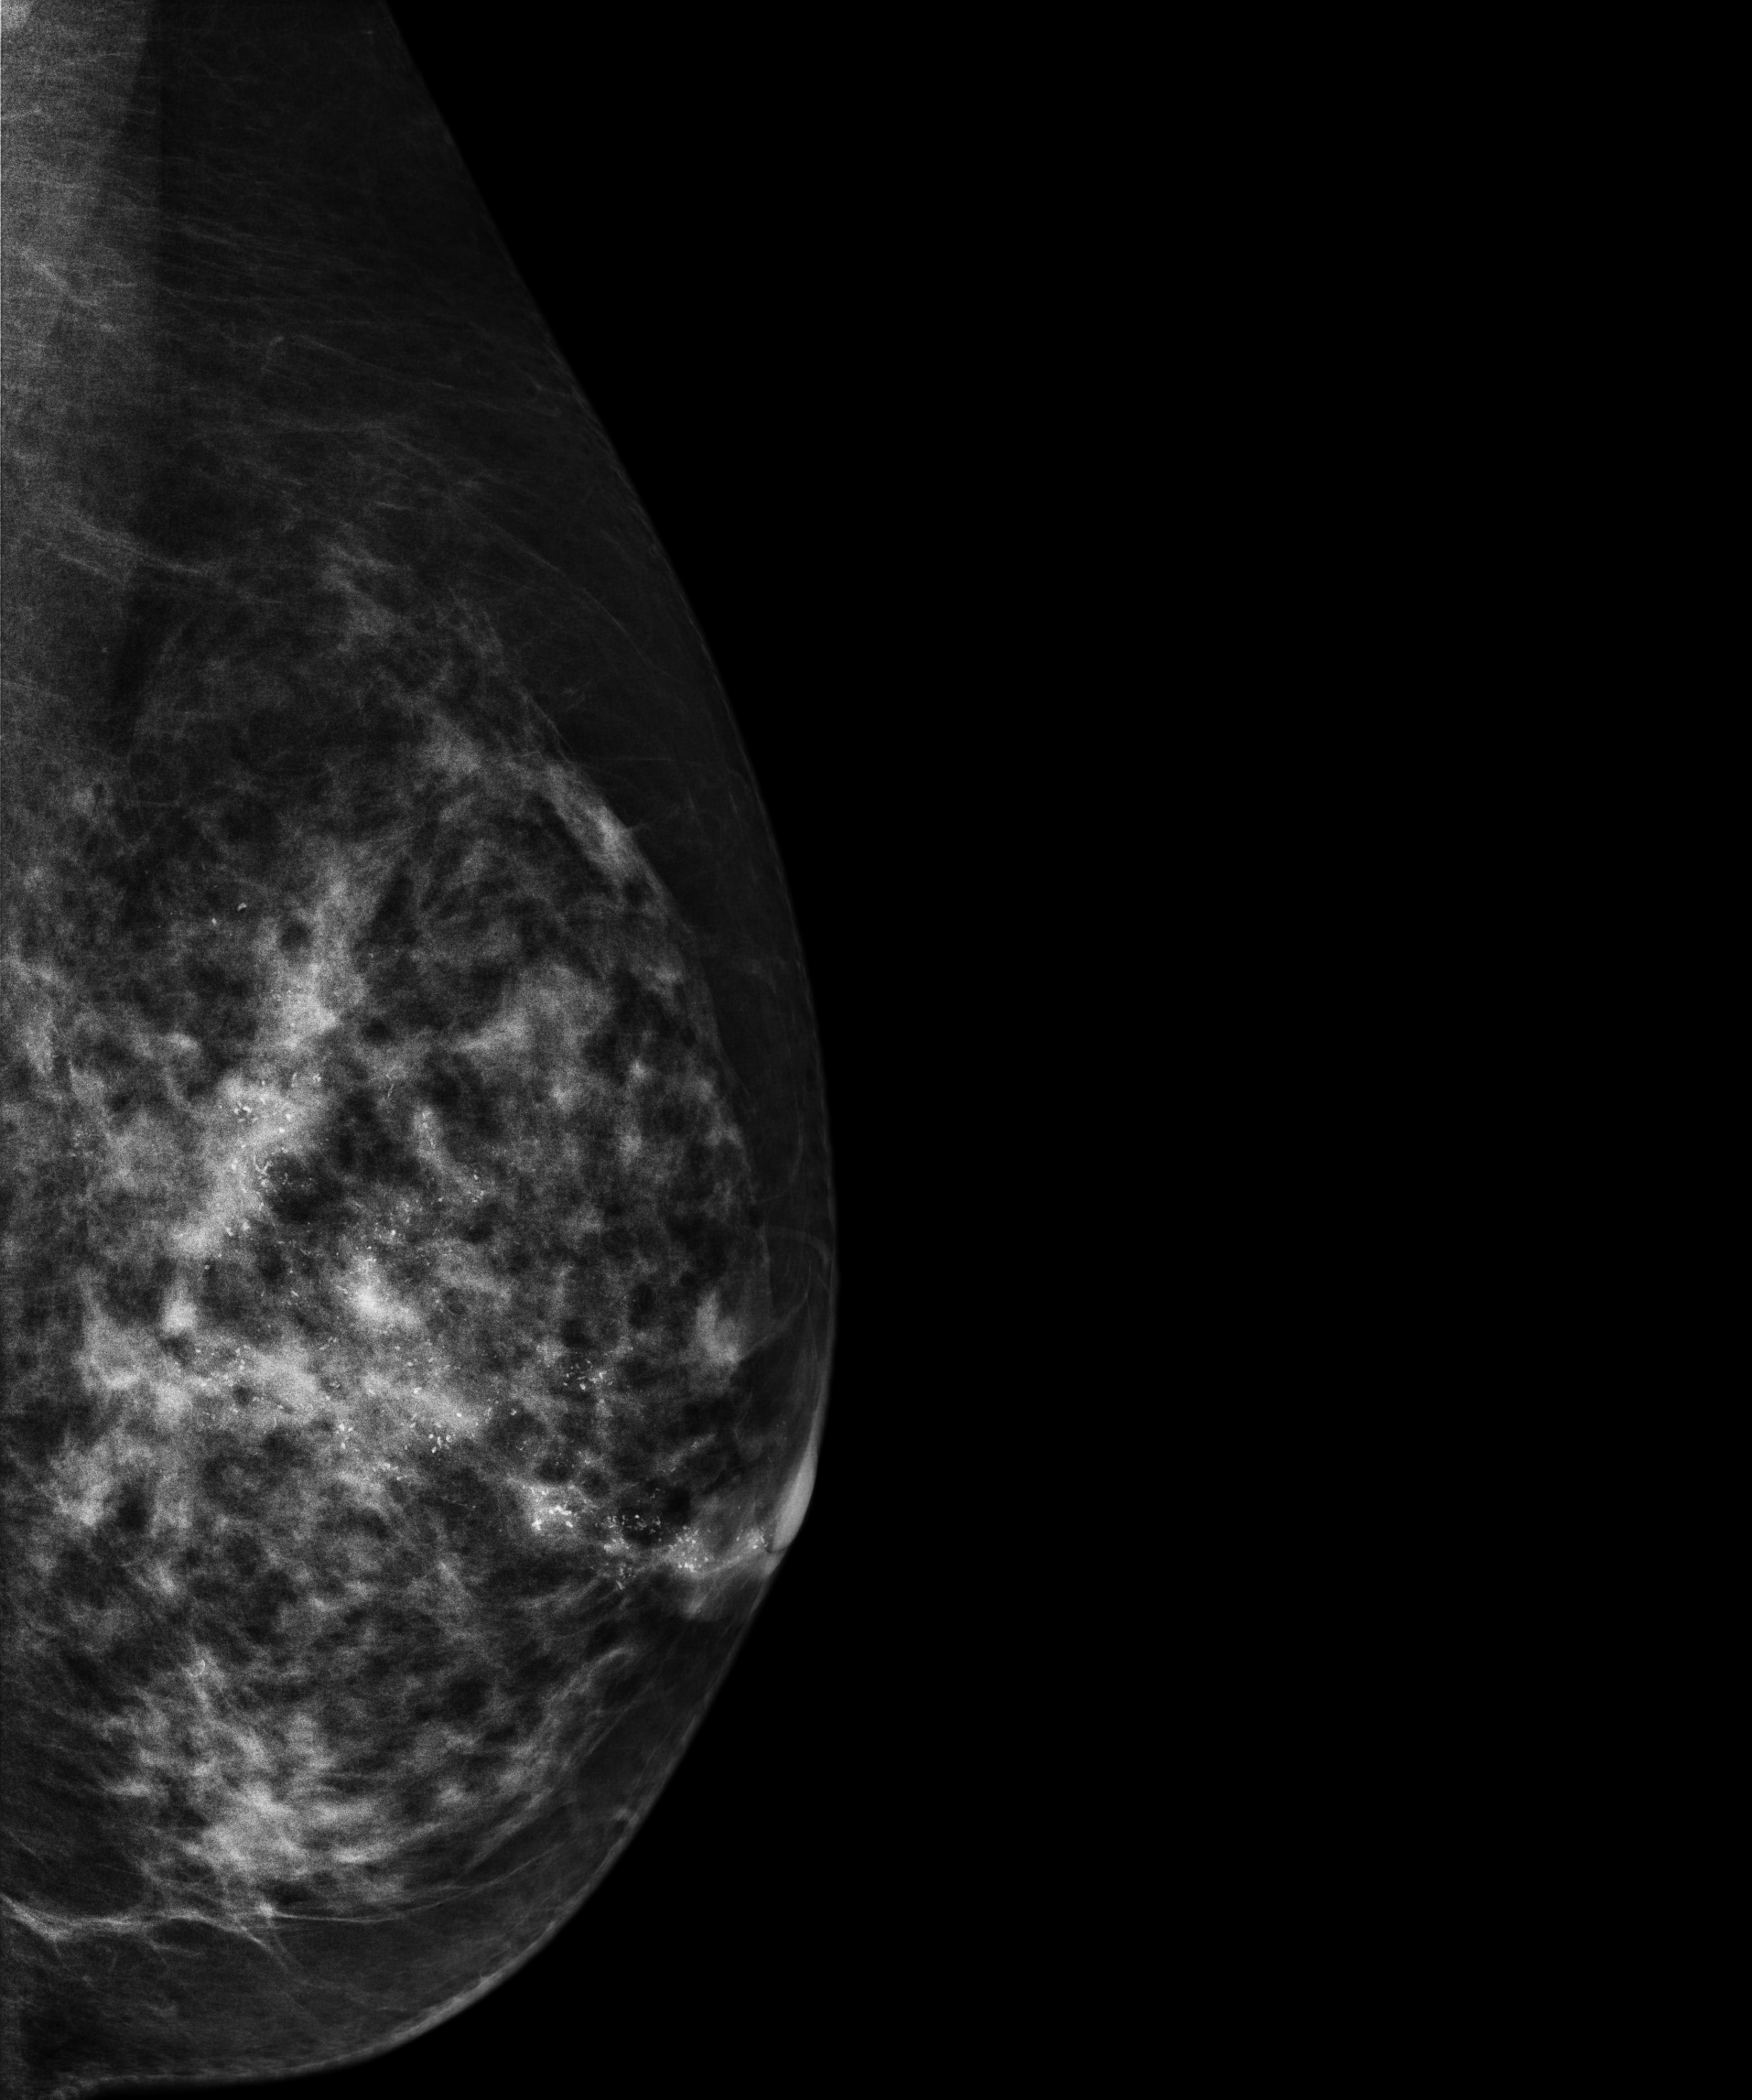
Mammogram, left breast, MLO view. 55-year-old patient.
This breast has a mass and calcifications, histologically confirmed malignant. Molecular subtype: luminal B.